Mammogram, right breast, CC view. Patient age 52.
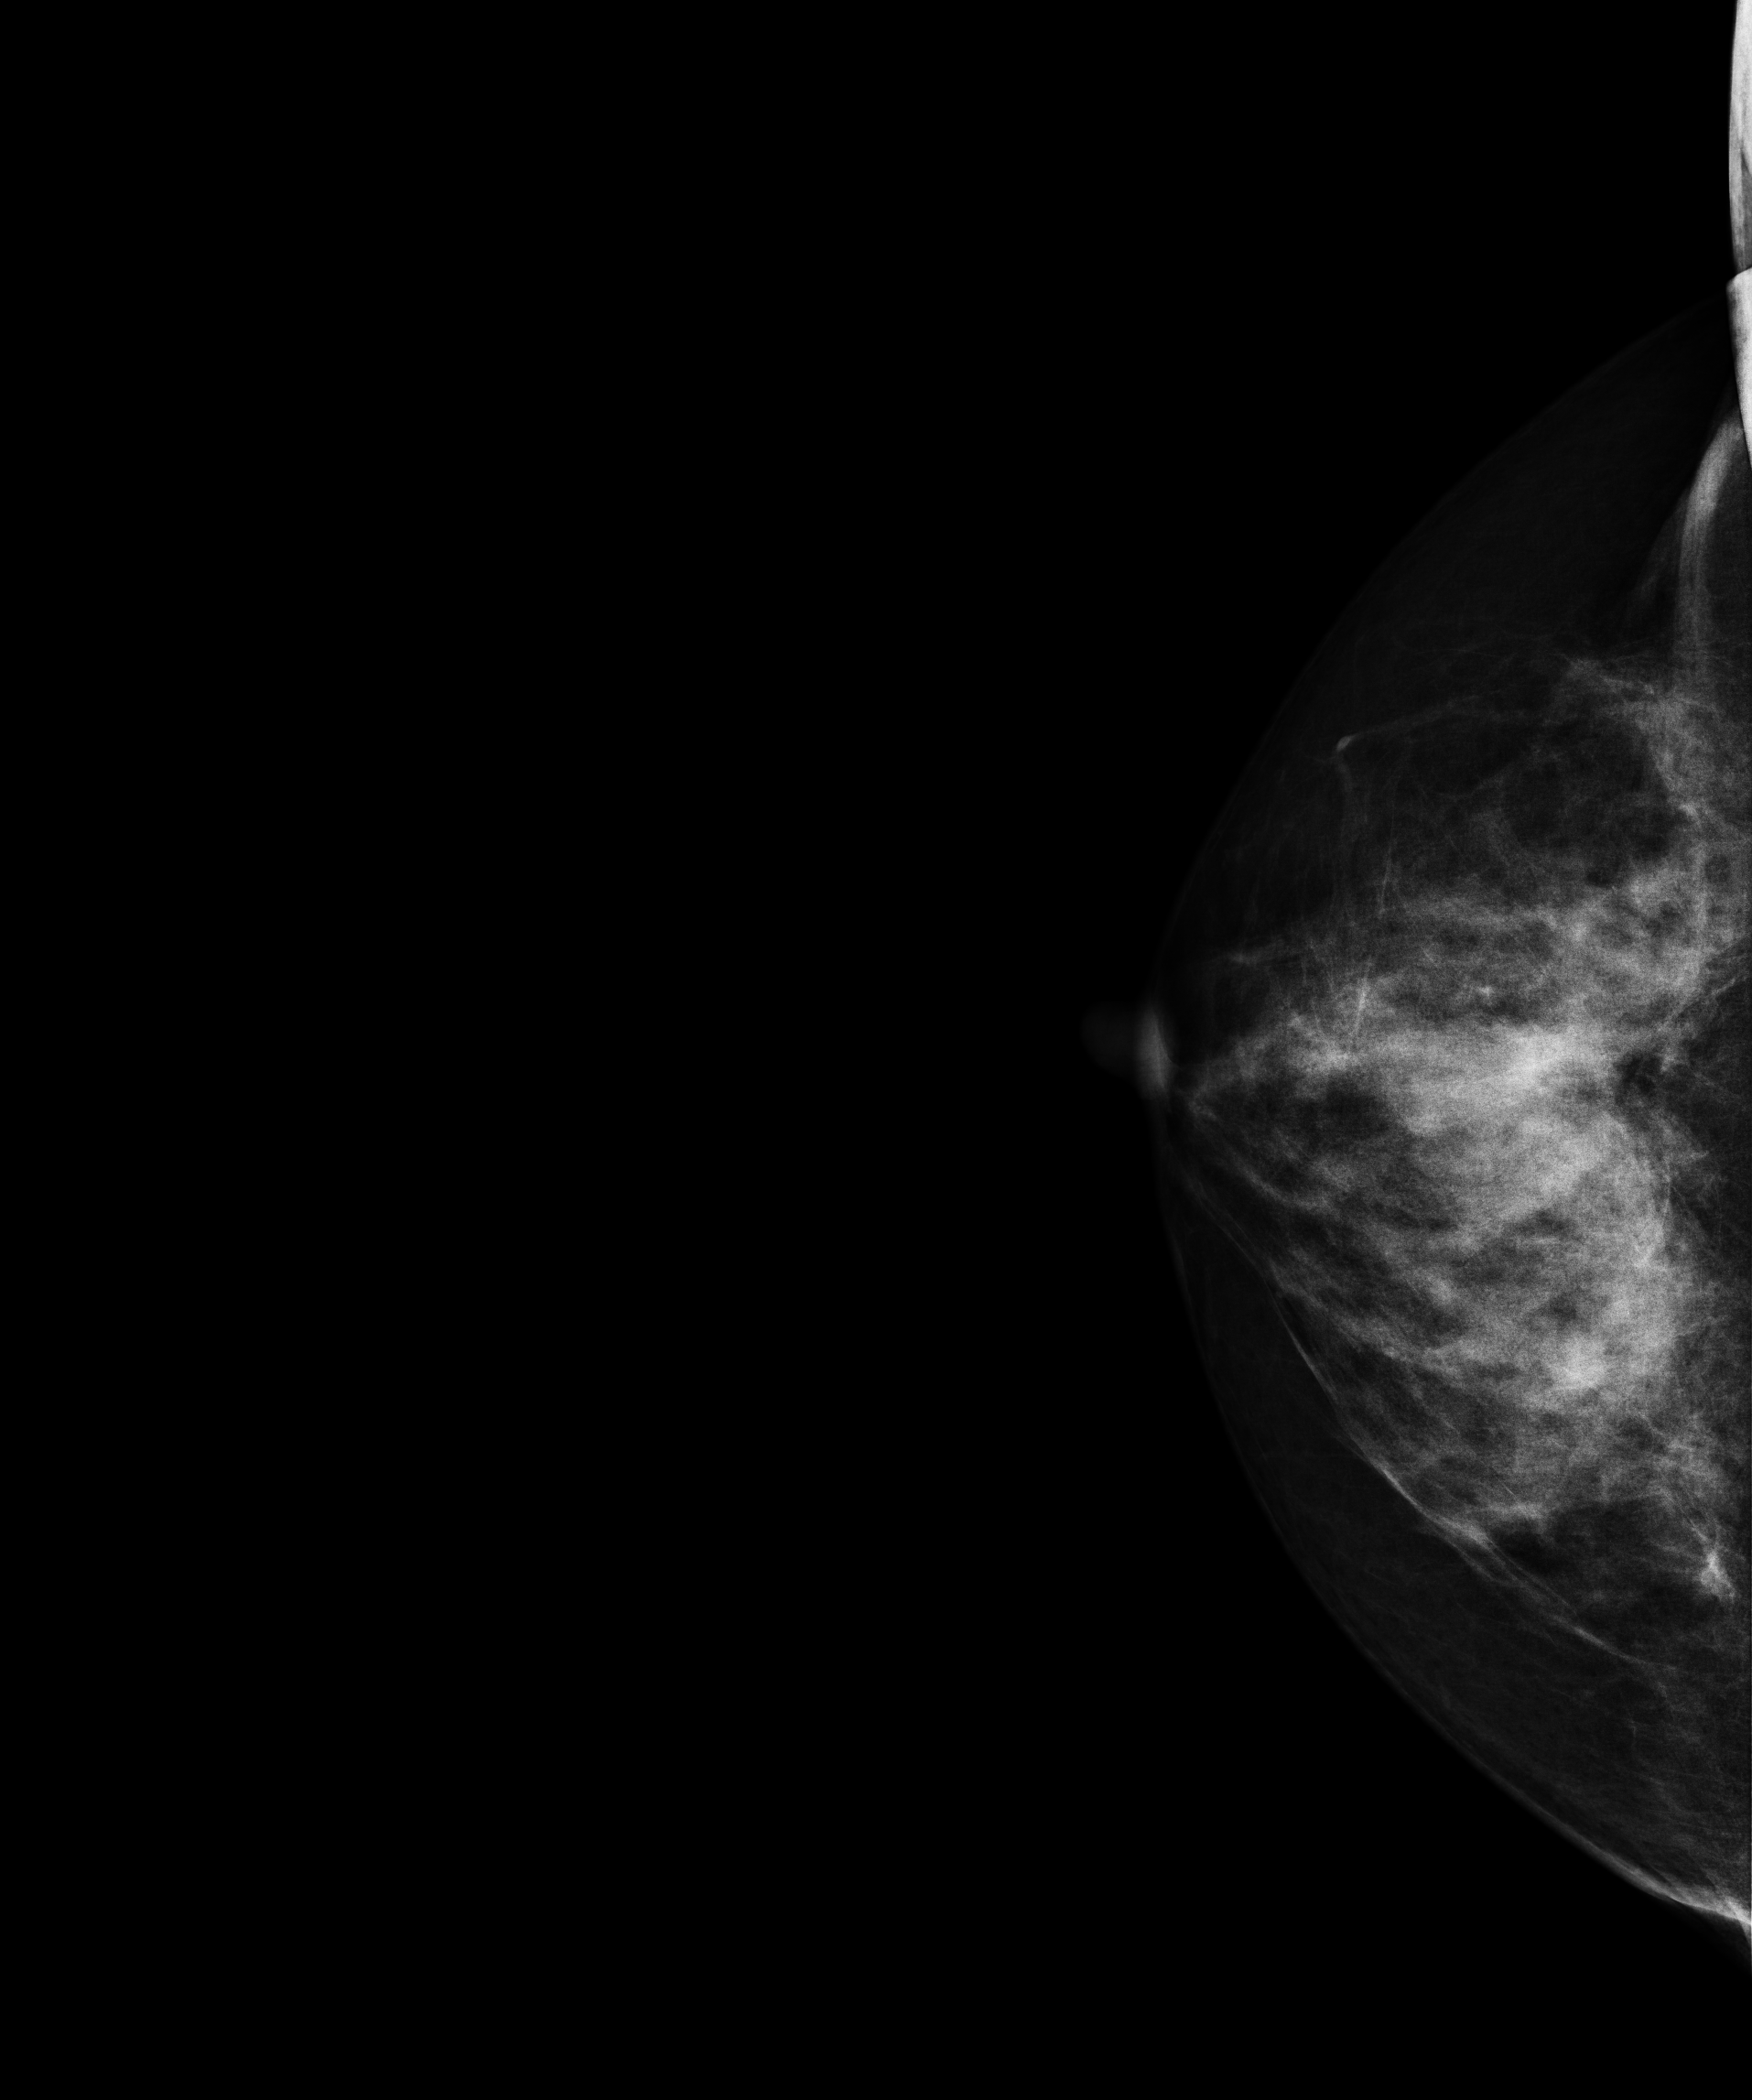
This breast has a mass, histologically confirmed malignant. Molecular subtype: luminal B.